Left-breast mammogram, cranio-caudal. Patient age 52.
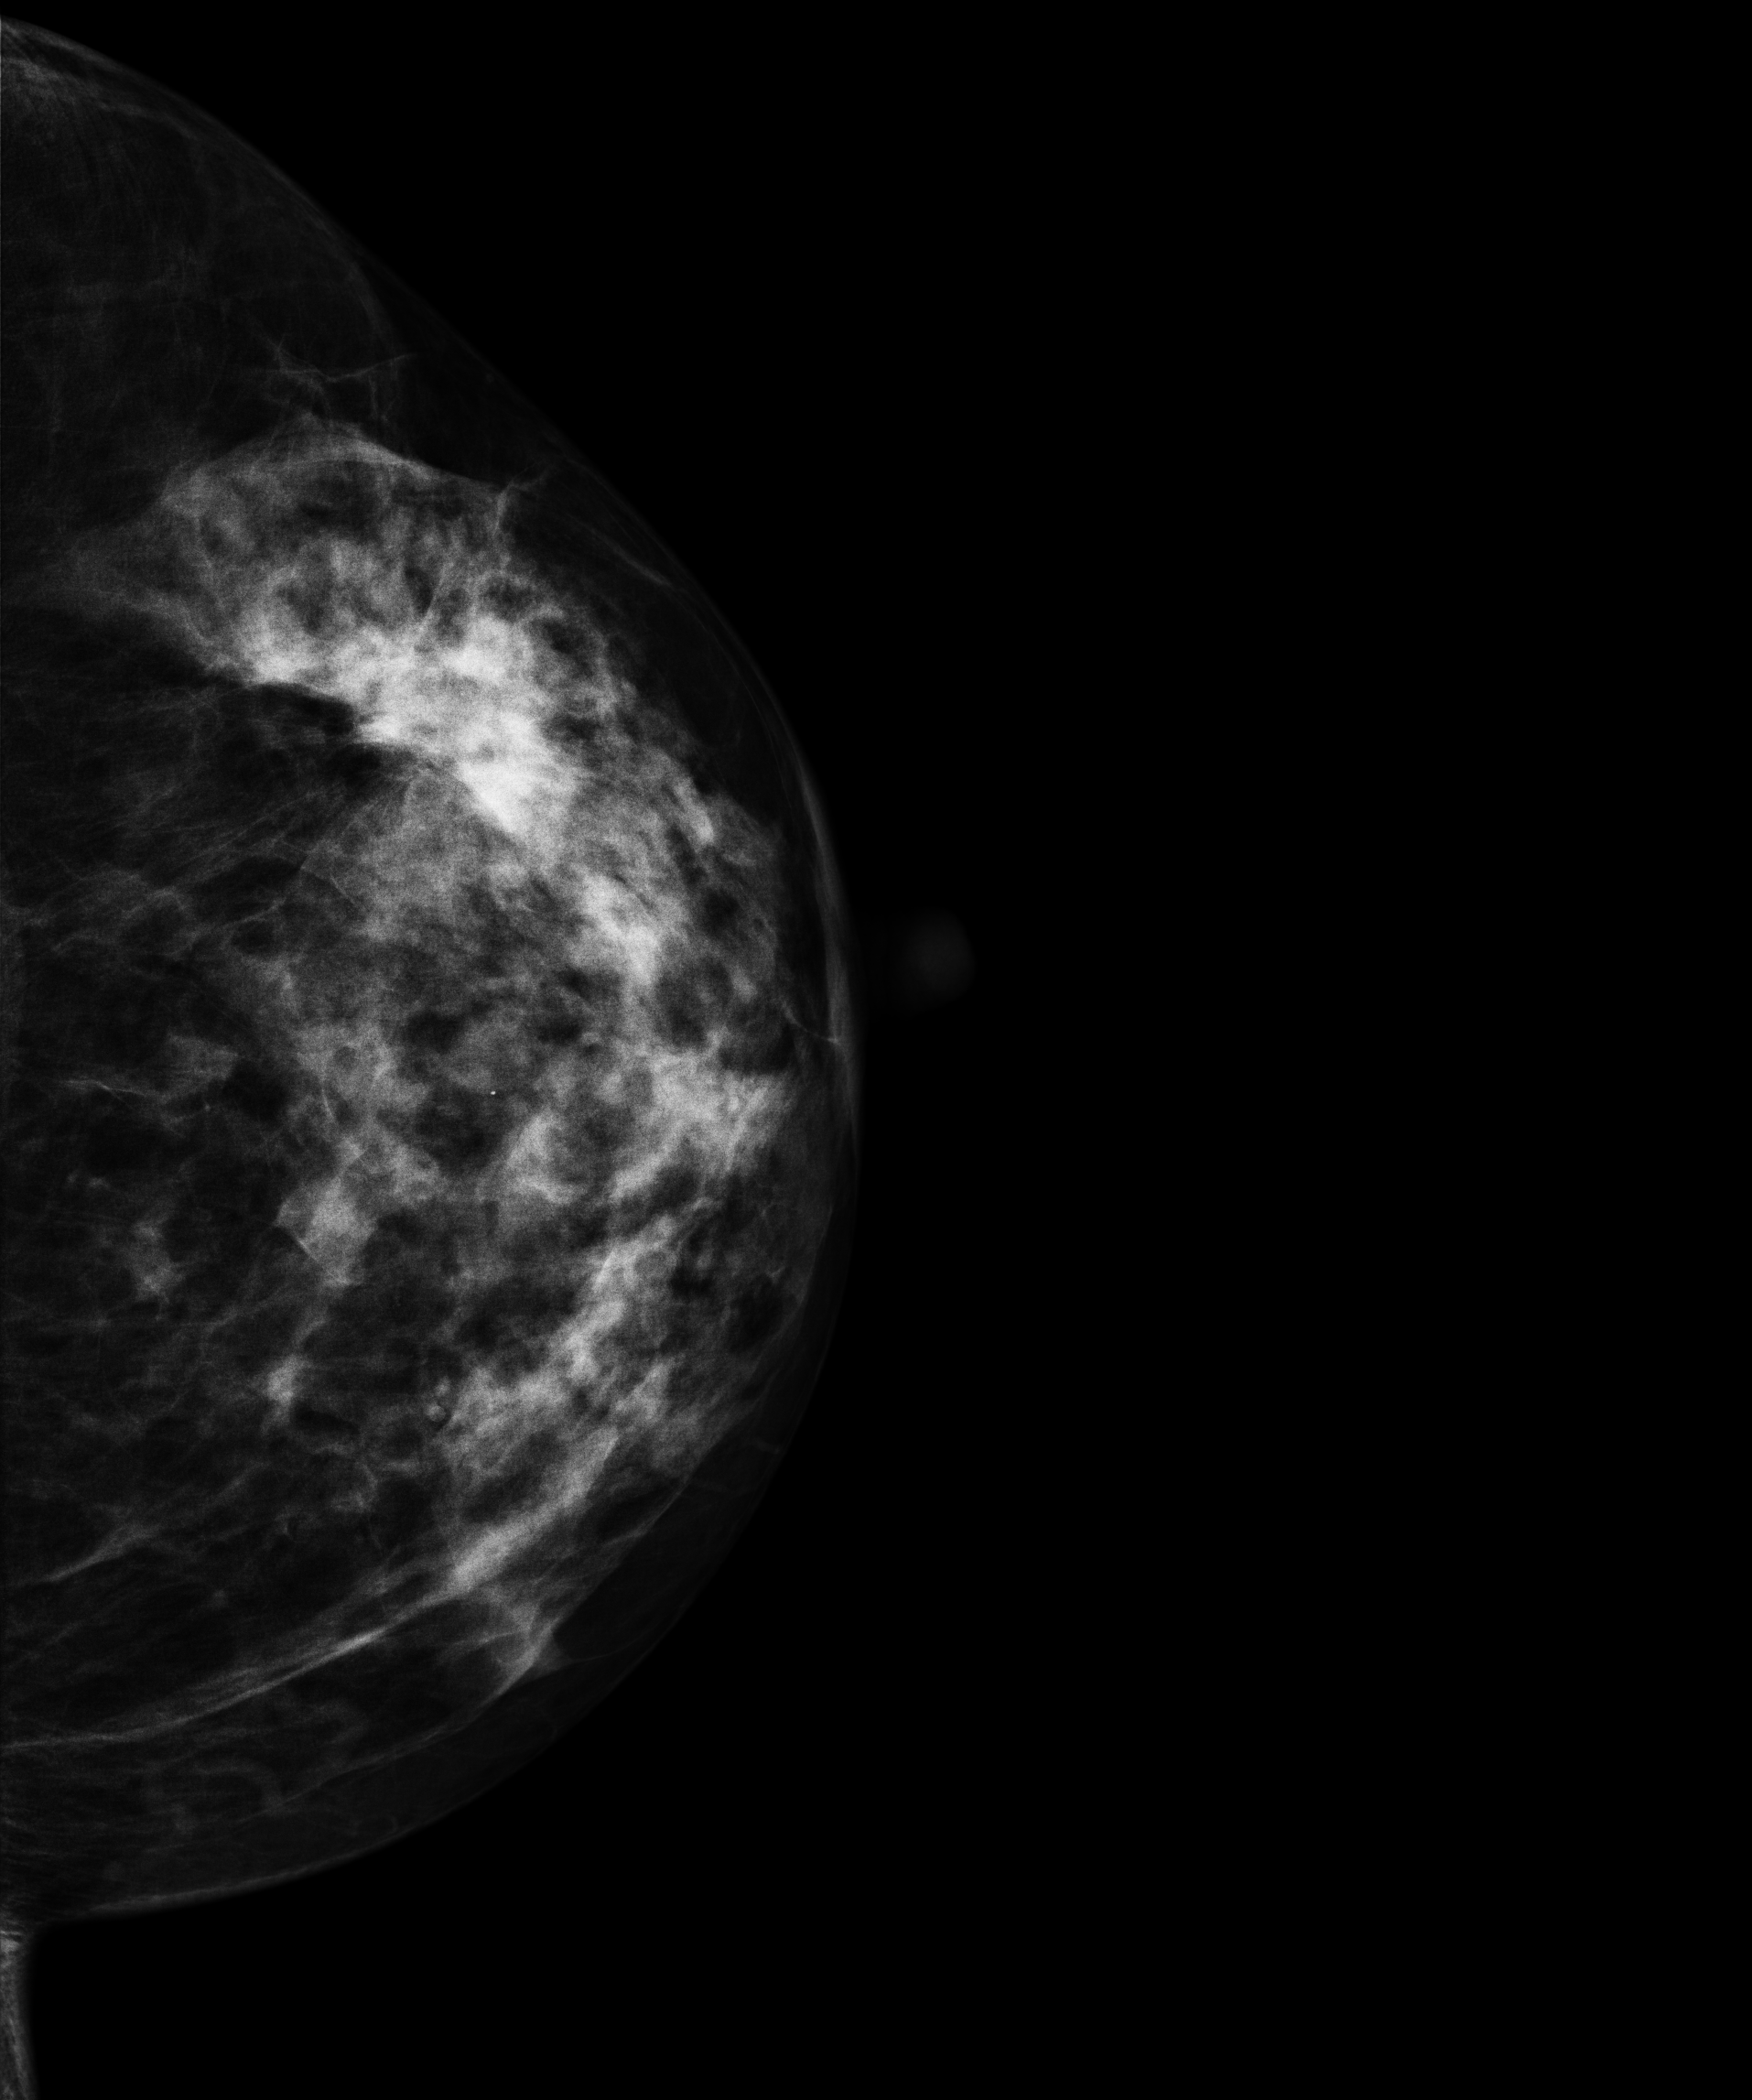
This breast has a mass, biopsy-confirmed malignant.